Mammogram — right medio-lateral oblique. Patient age 58.
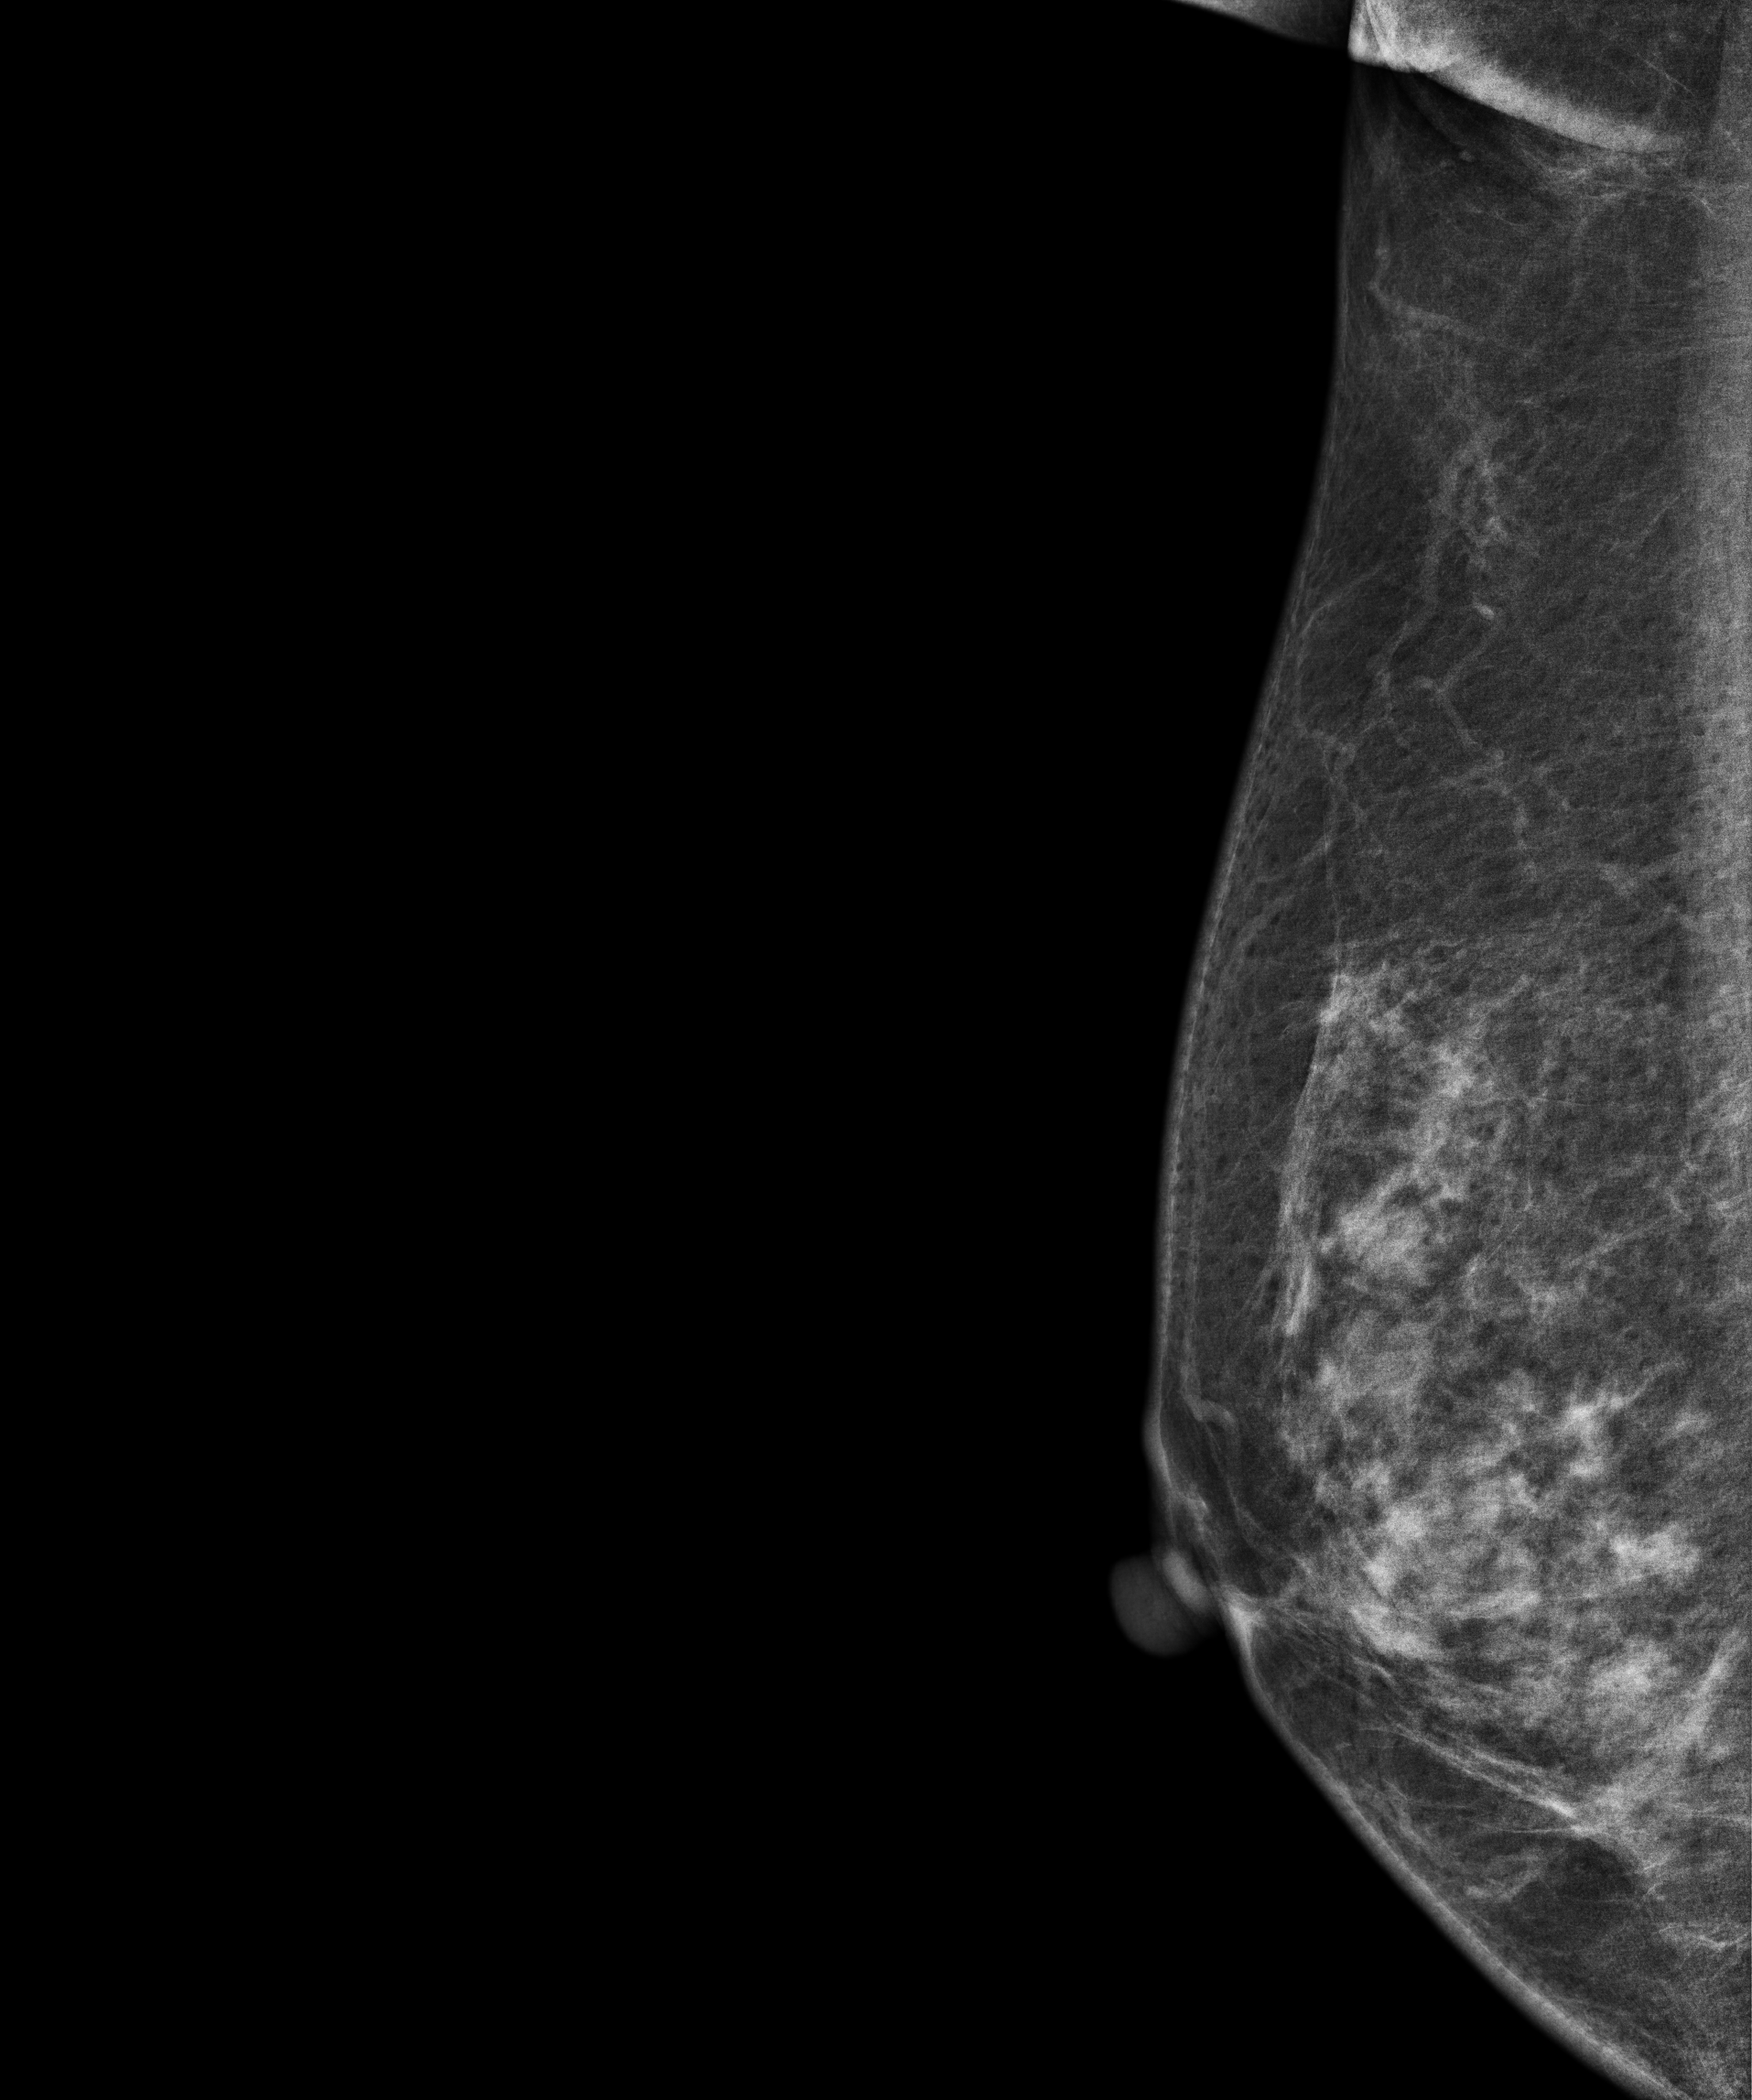
Contralateral breast — no documented abnormality on this side.